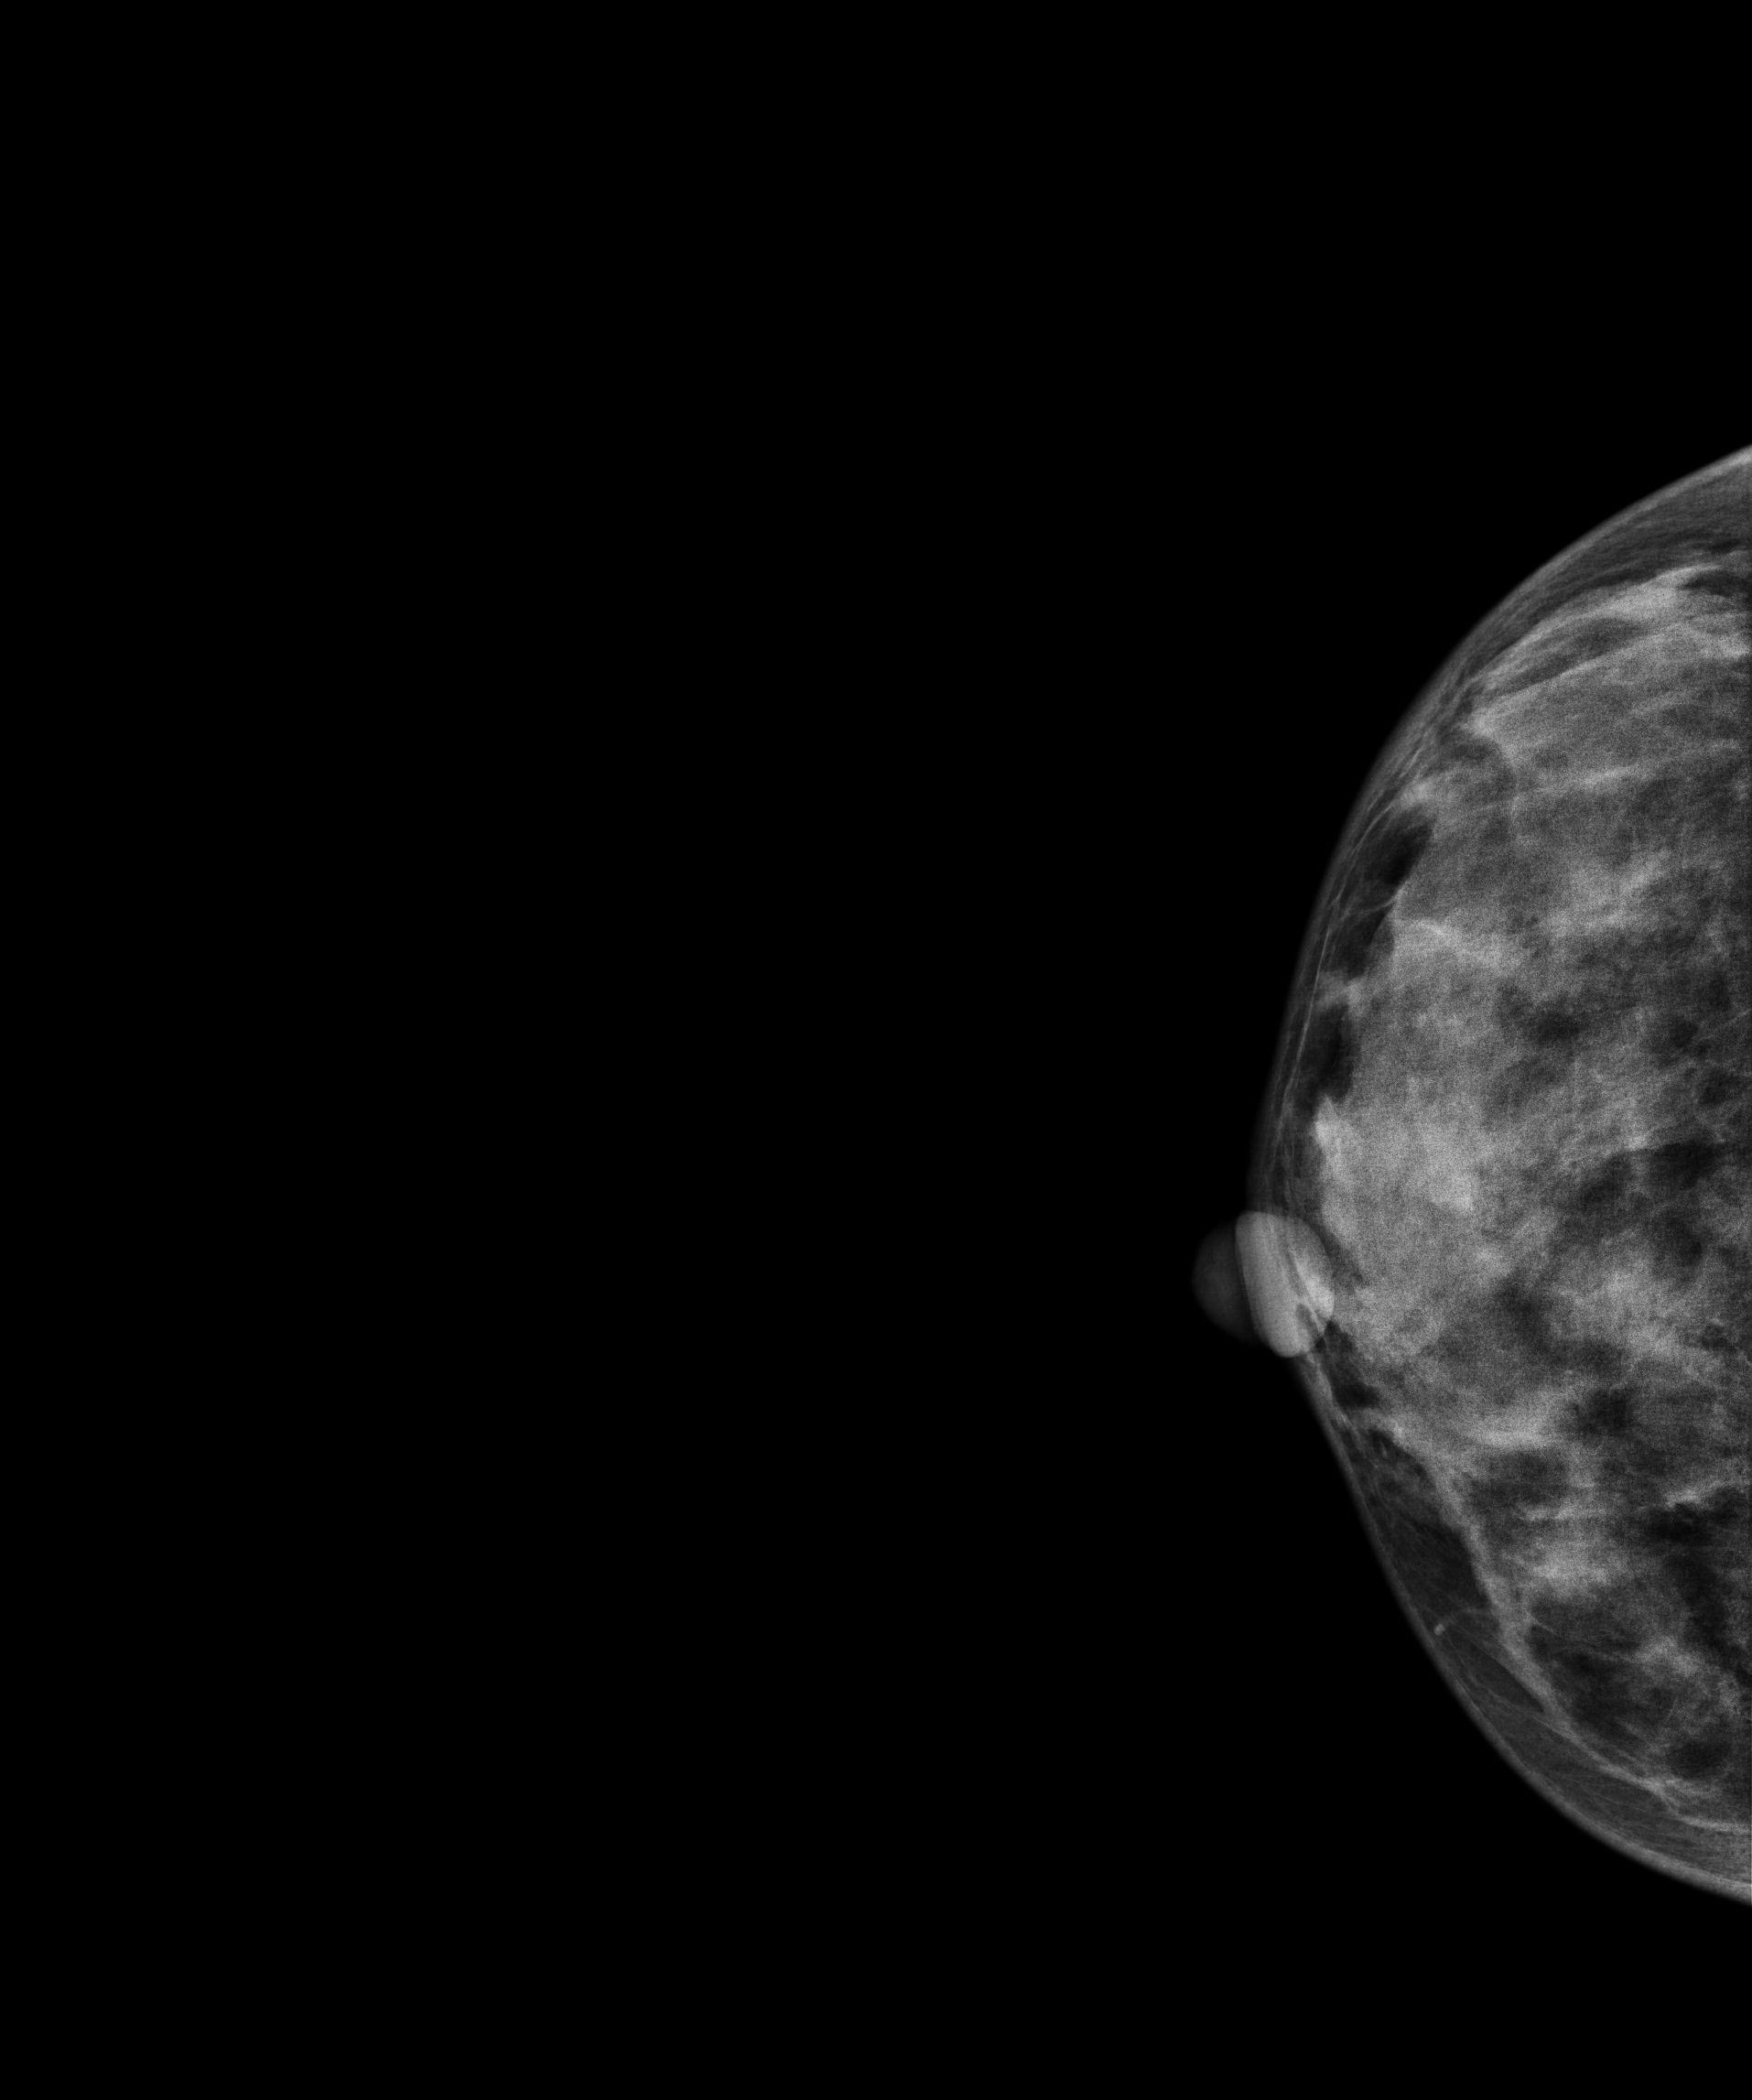
Mammogram — right cranio-caudal. Patient age 32.
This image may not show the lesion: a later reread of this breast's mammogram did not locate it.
This breast has a mass, biopsy-confirmed malignant.